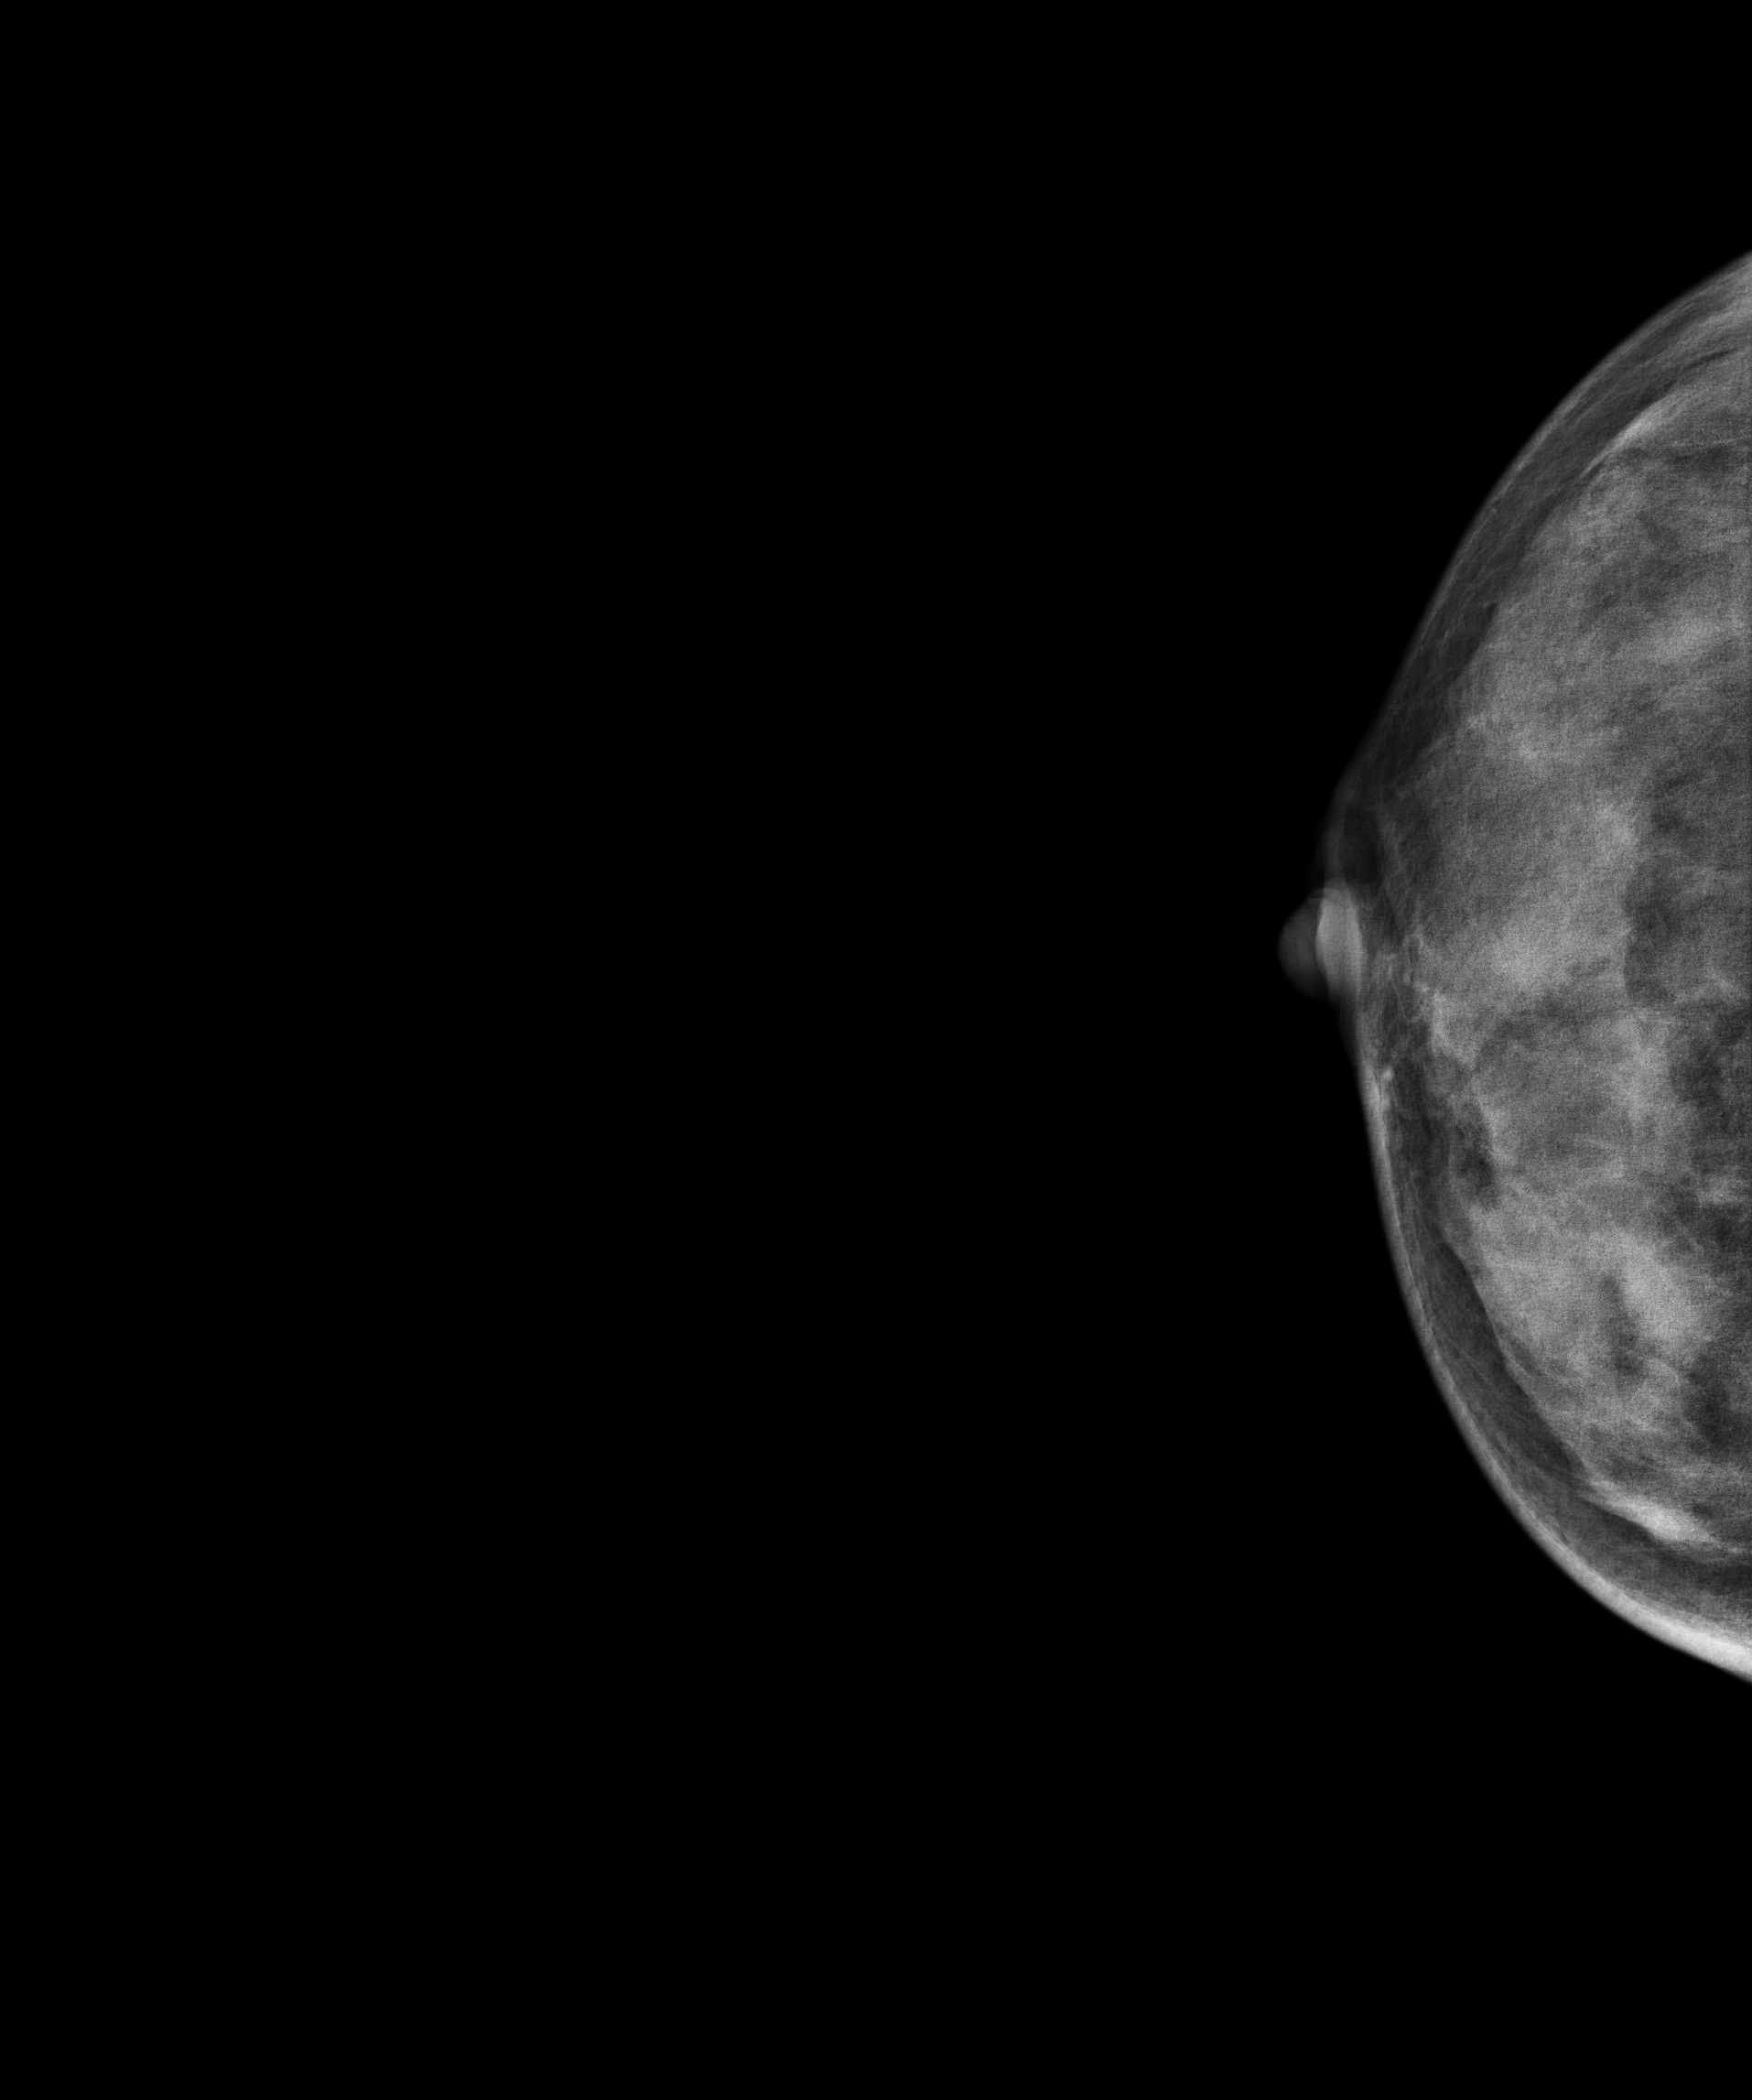
Digital mammography. Right breast, CC projection. Patient age 44.
Contralateral breast — no documented abnormality on this side.